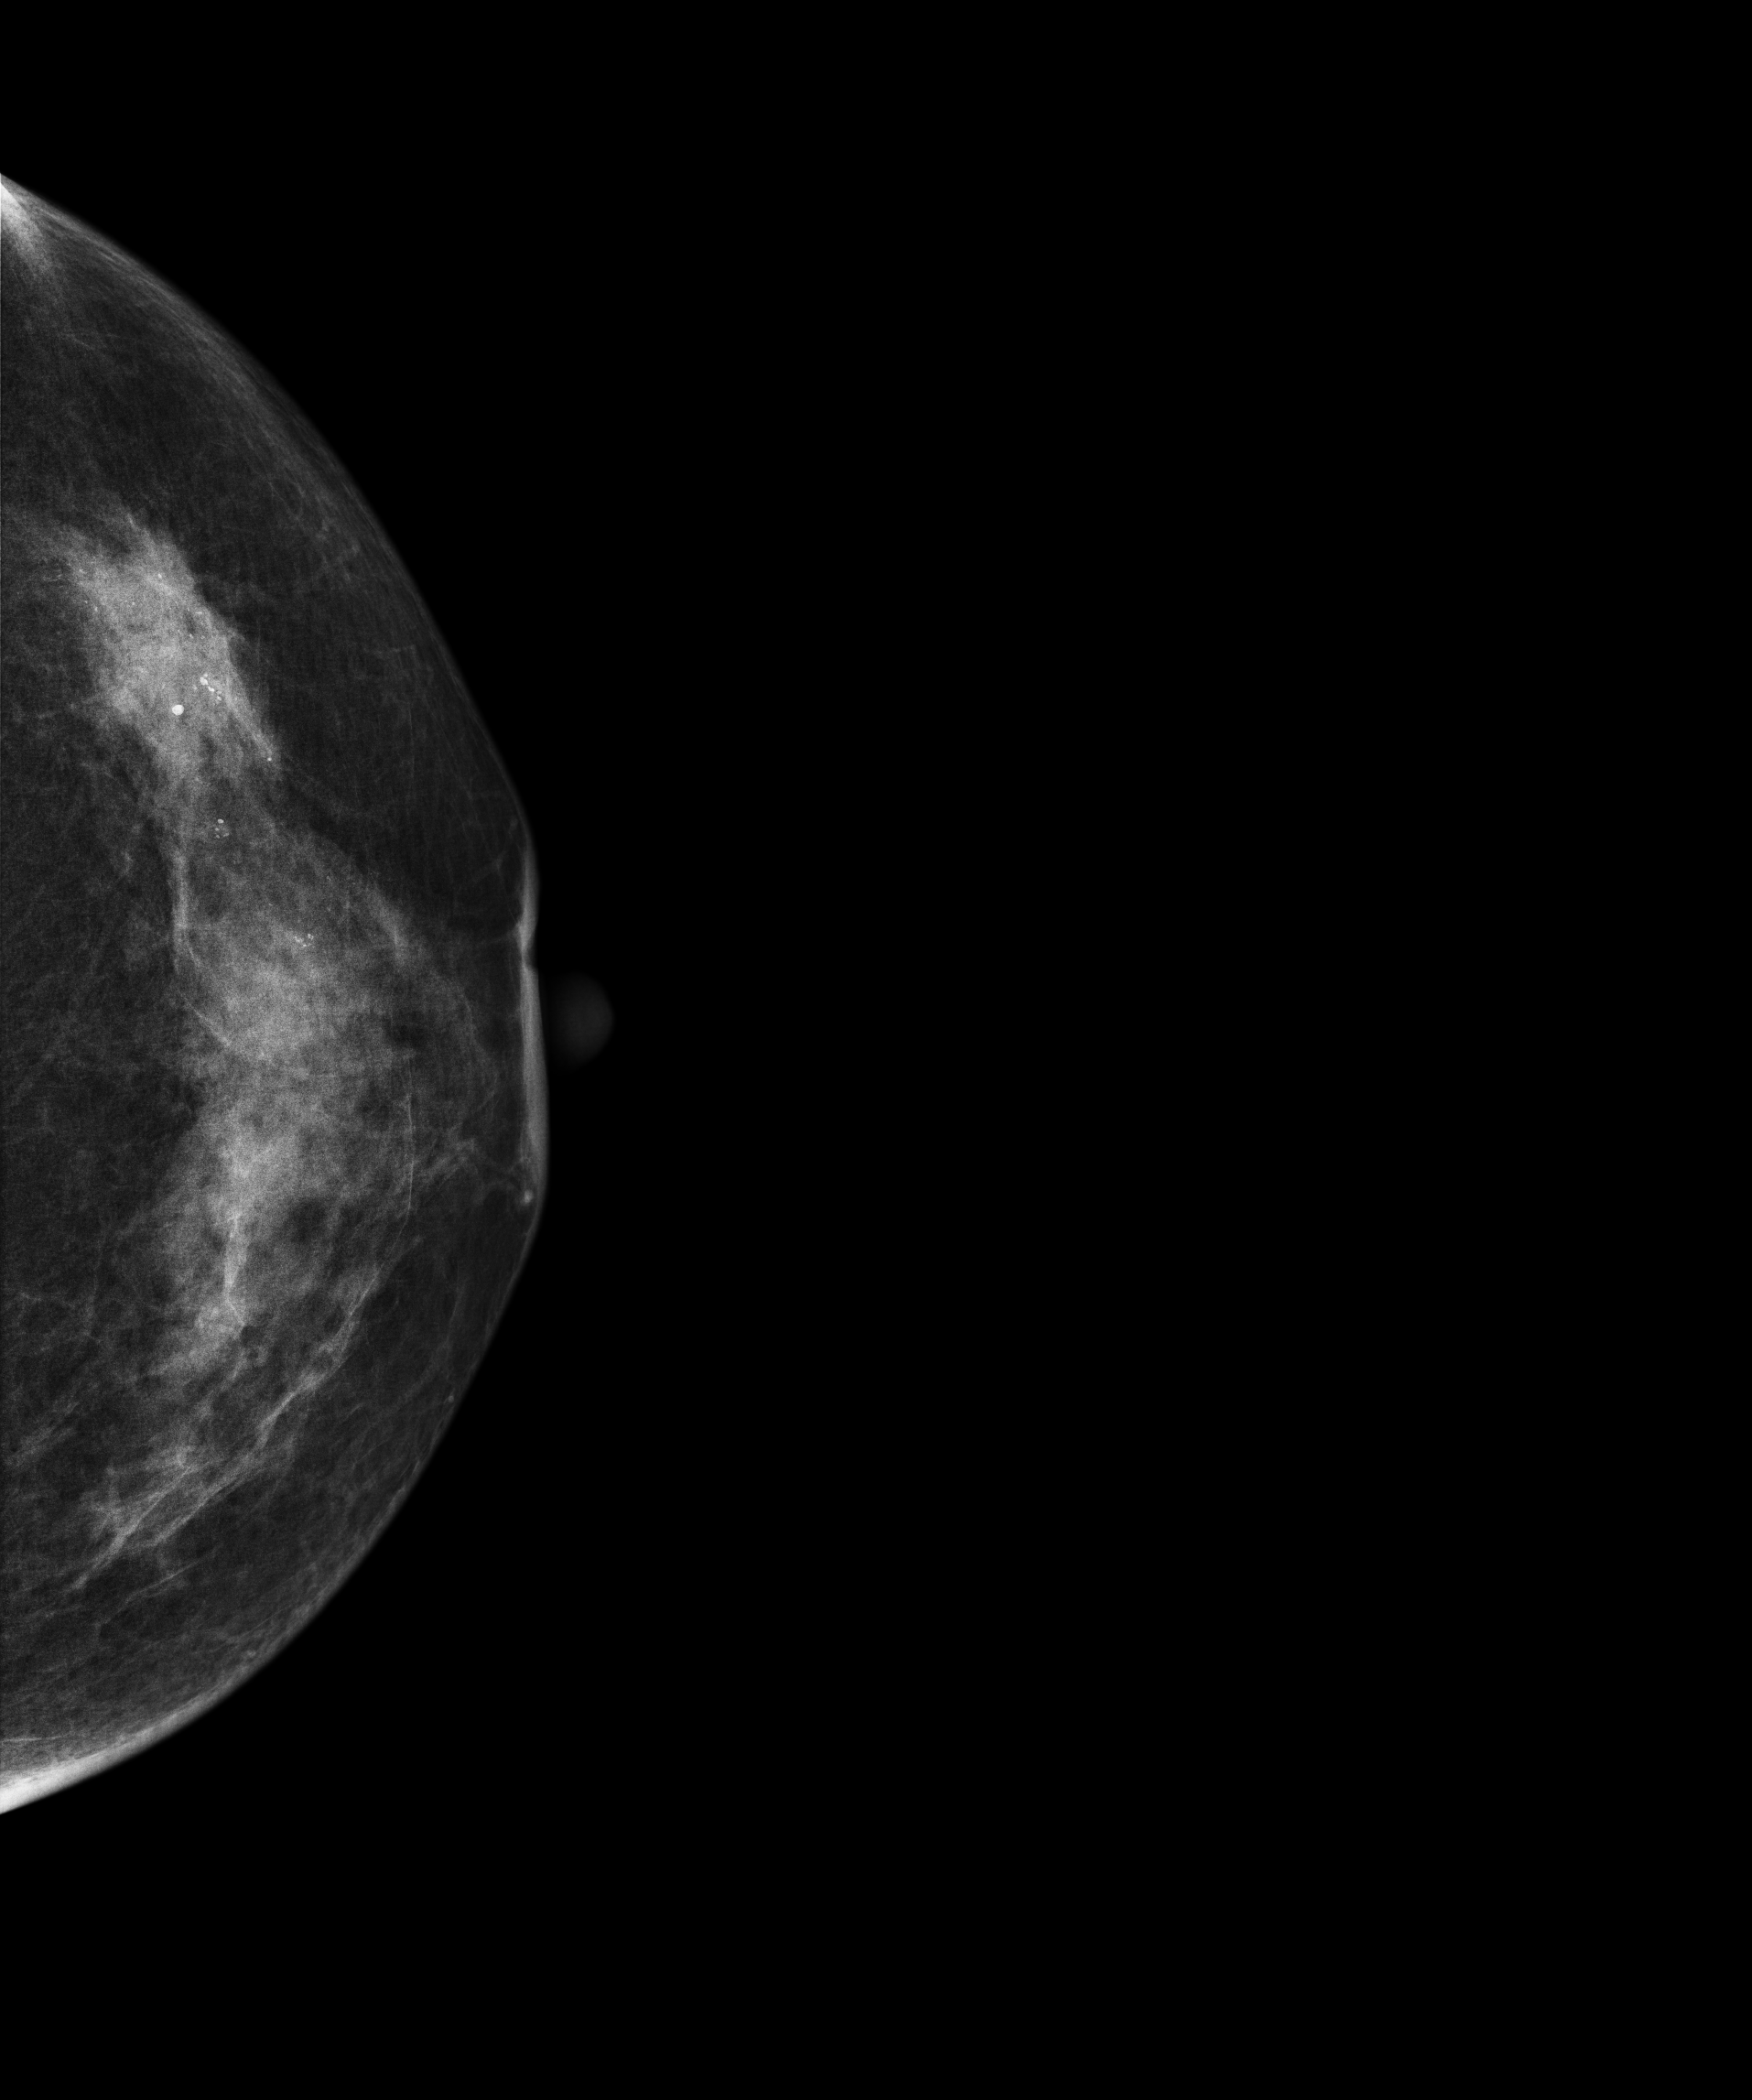
Digital mammography. Left breast, cranio-caudal projection. 55-year-old patient.
This breast has a mass and calcifications, pathology-confirmed malignant. Molecular subtype: HER2-enriched.